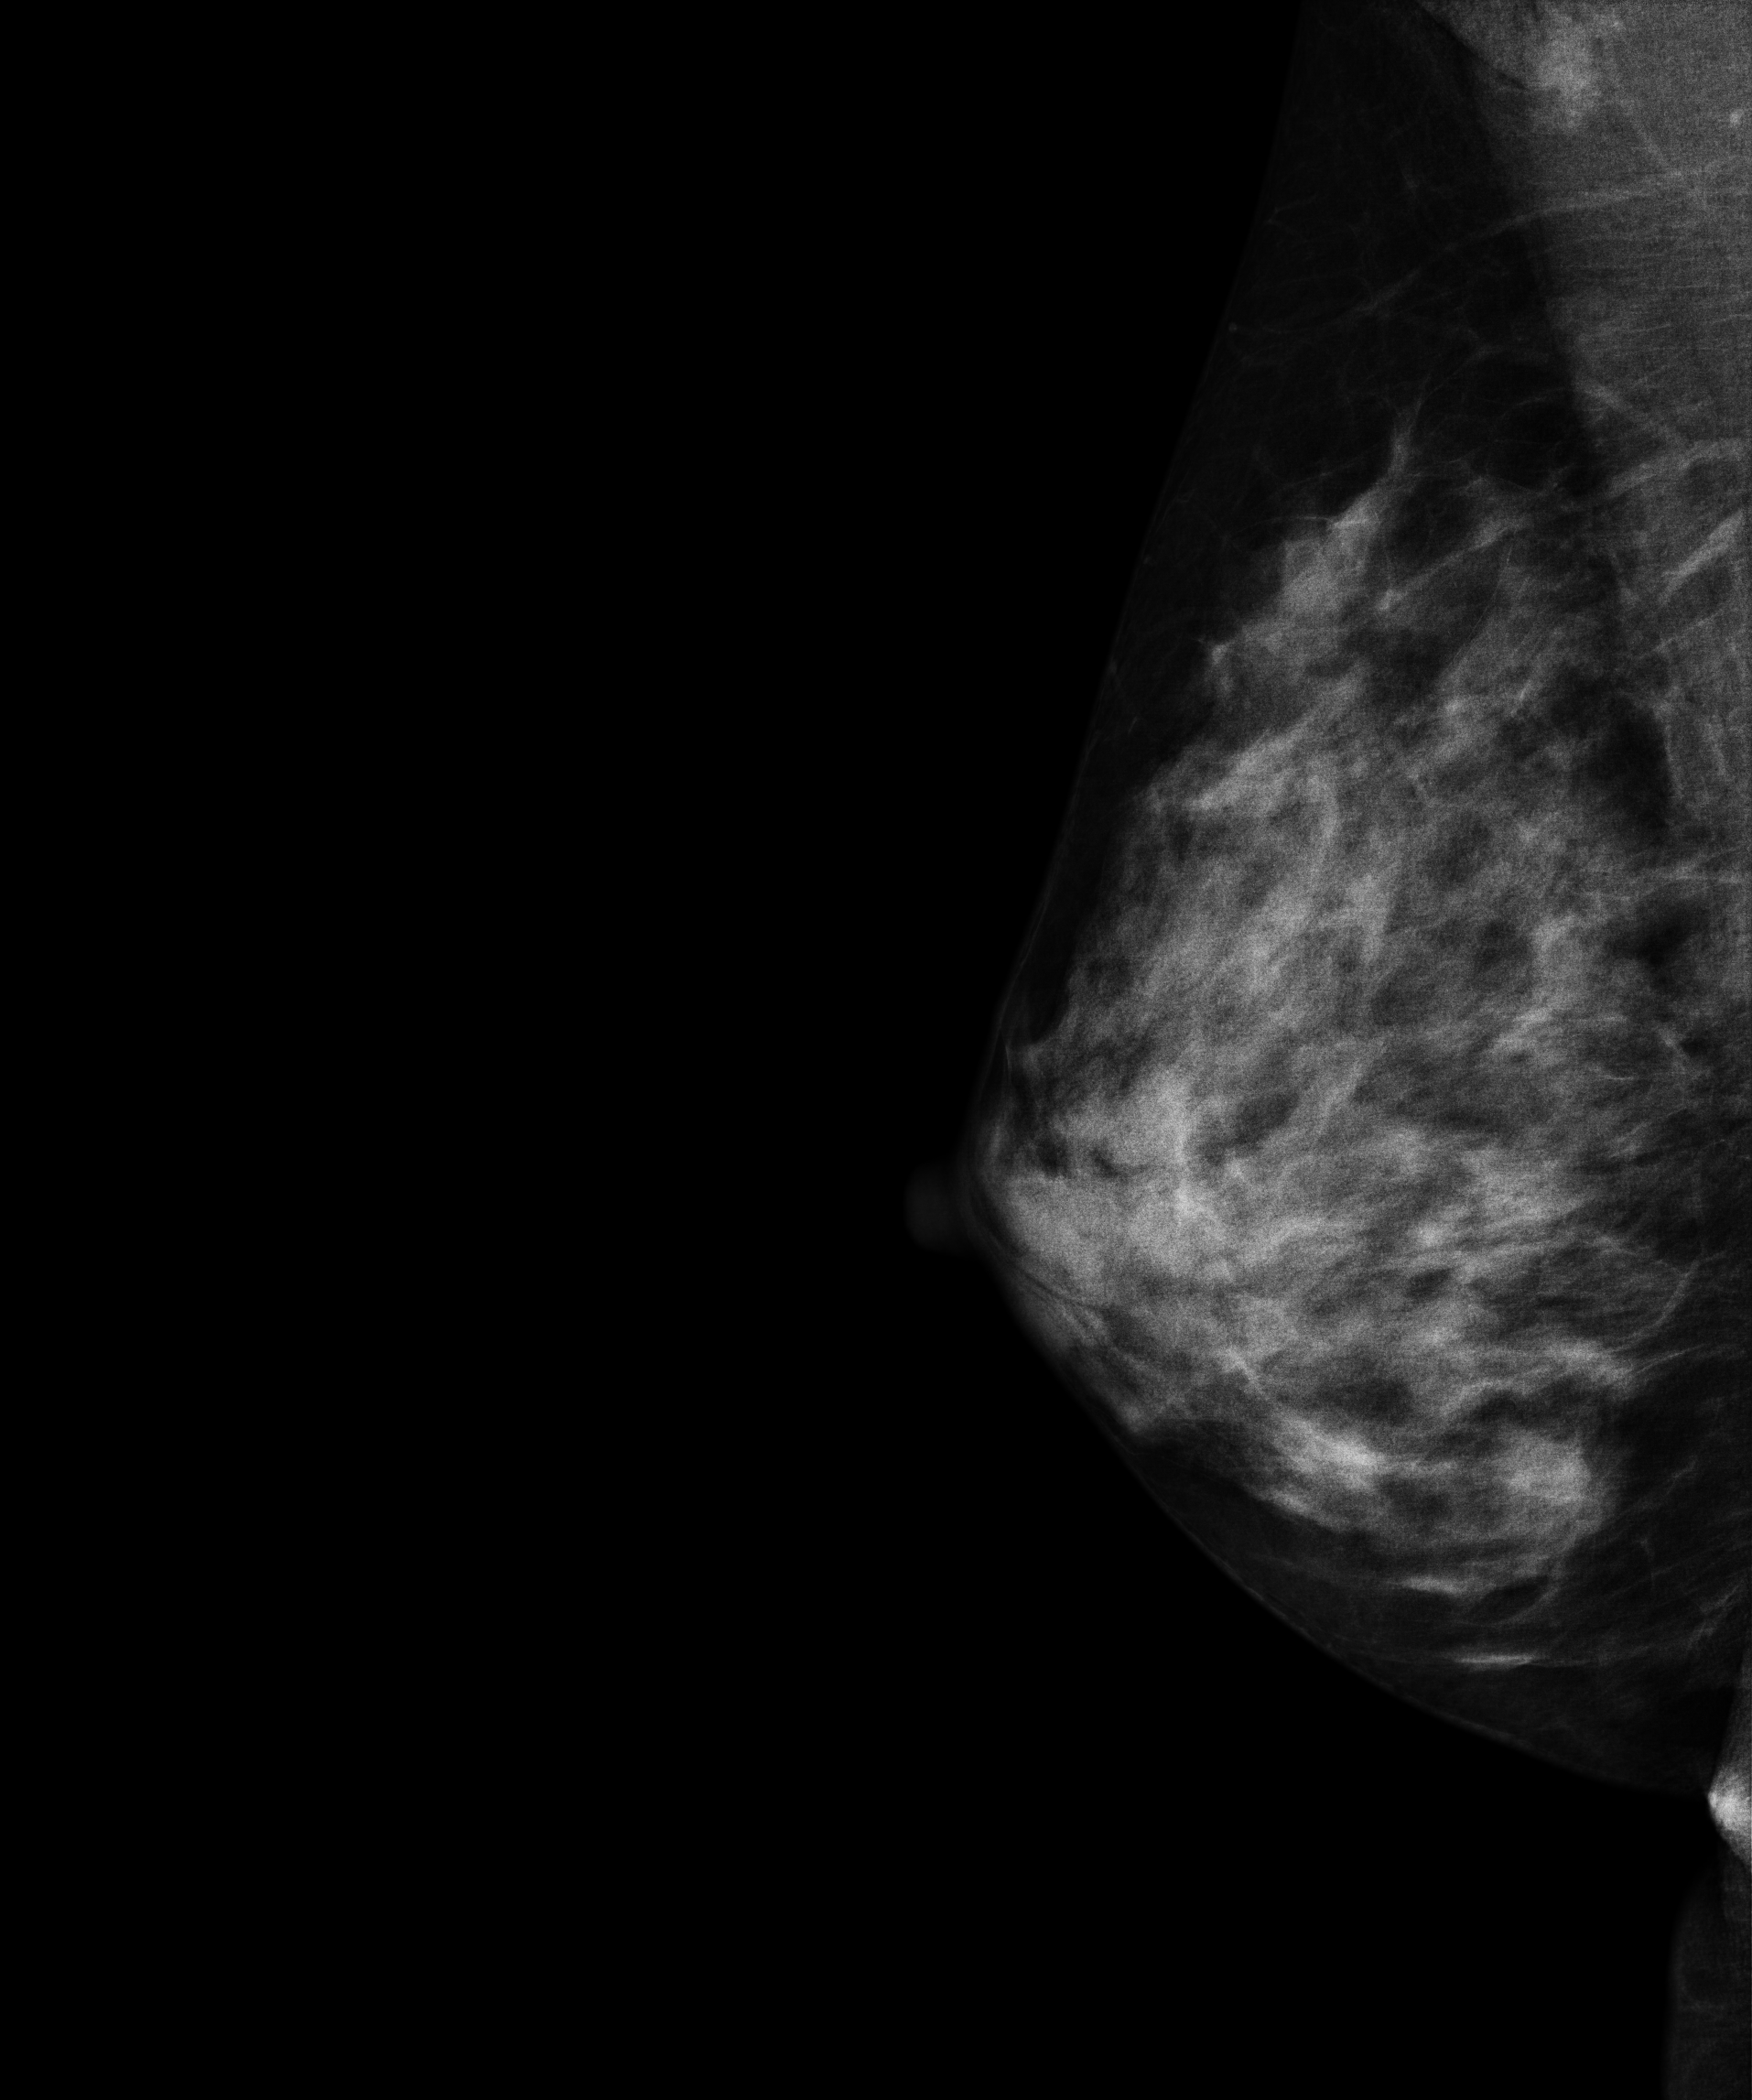
Digital mammography. Right breast, MLO projection. 39-year-old patient.
This breast has a mass, biopsy-proven benign.